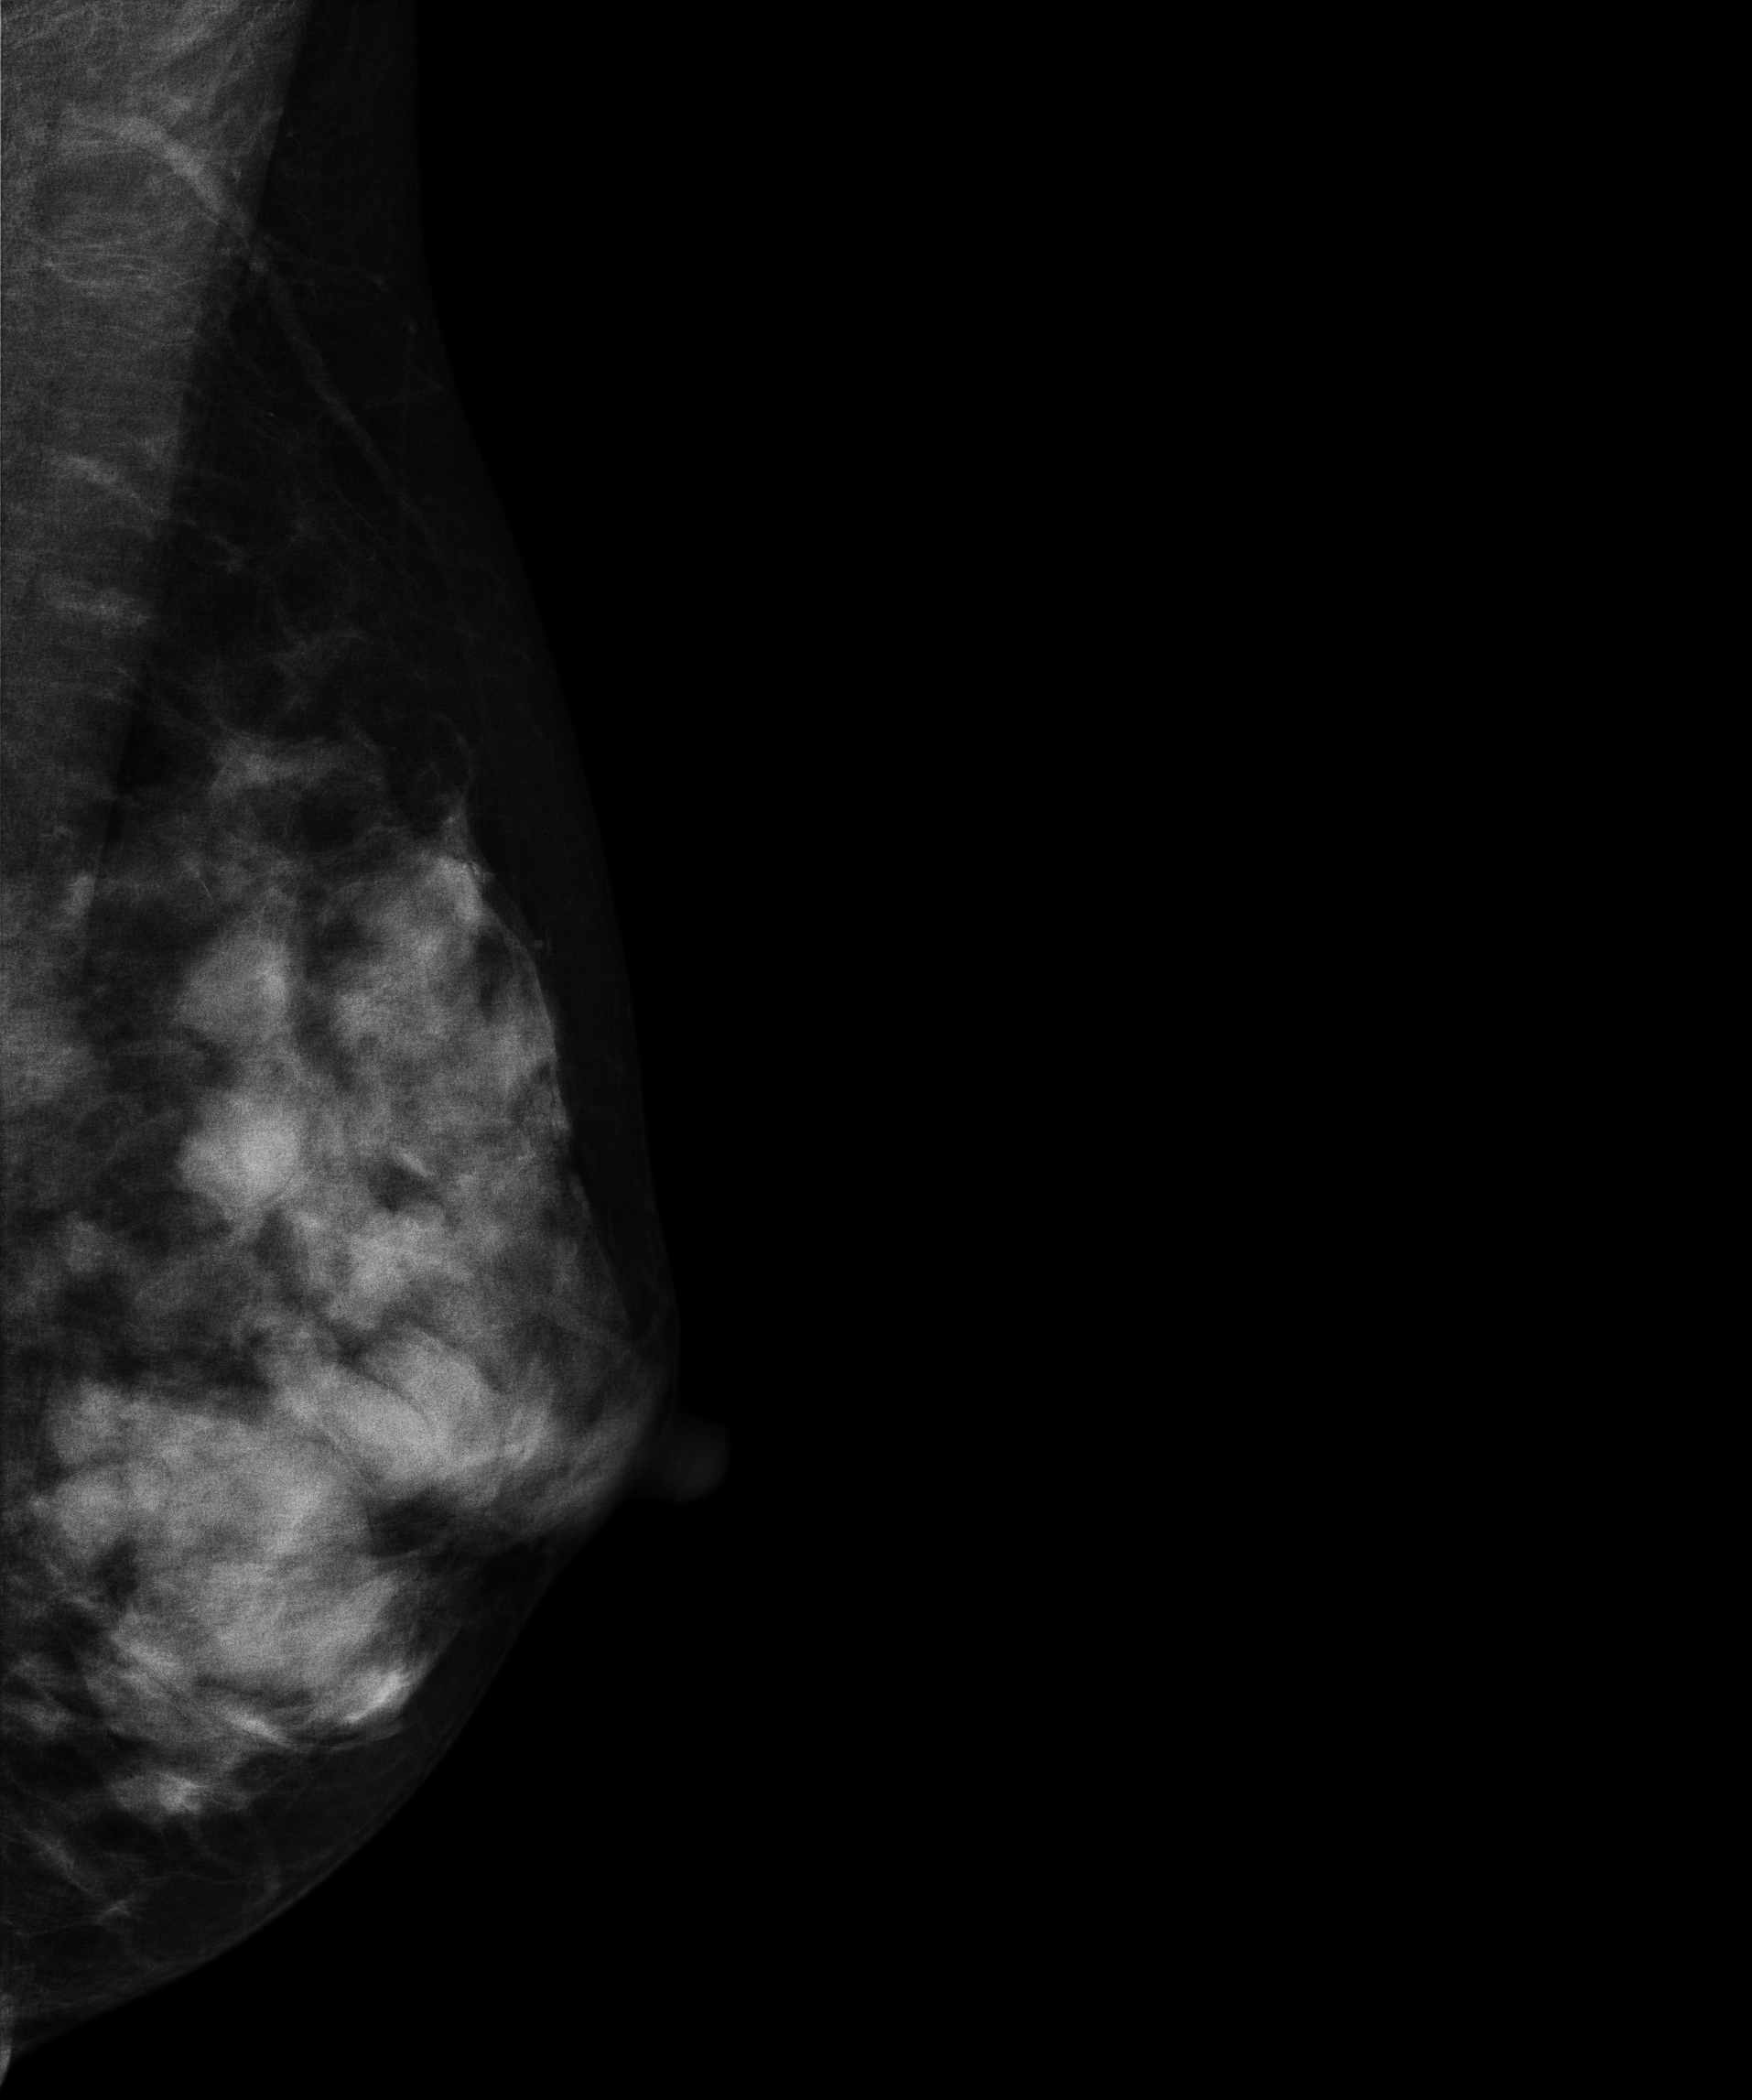
Medio-lateral oblique mammogram of the left breast. Patient age 37.
This breast has a mass, histologically confirmed benign.